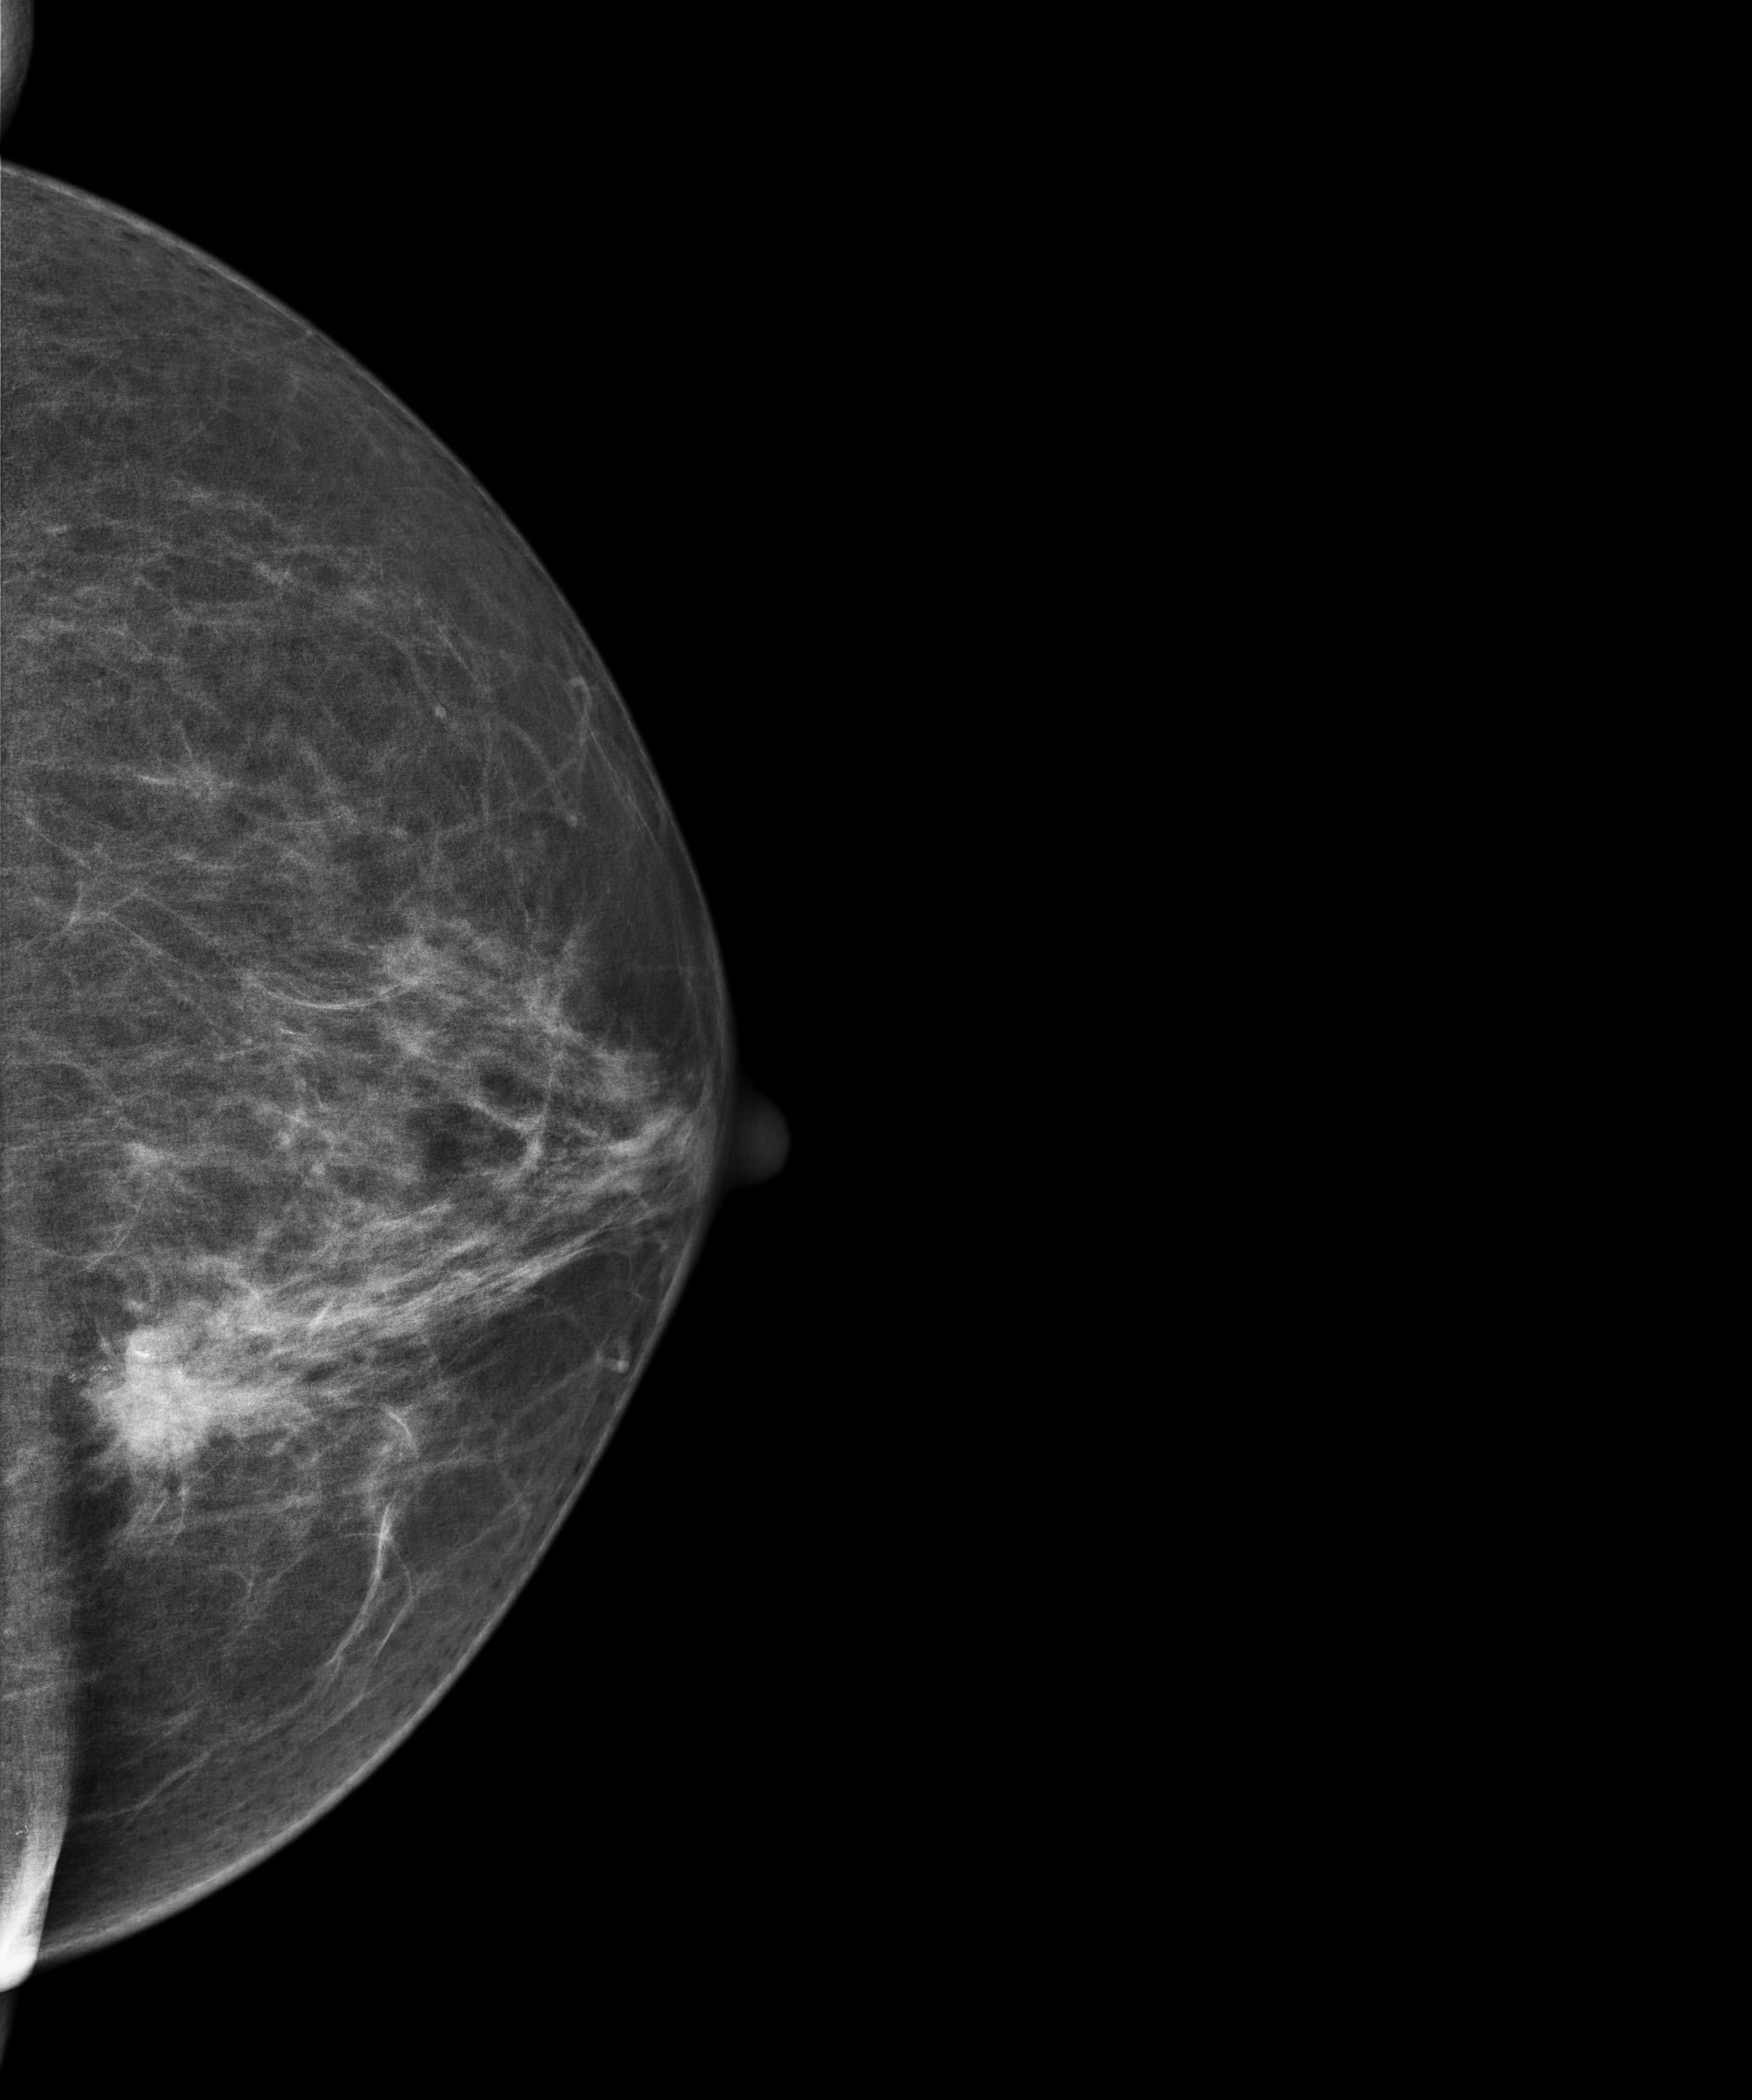
Left-breast mammogram, CC. Patient age 63.
This breast has a mass and calcifications, biopsy-proven malignant. Molecular subtype: luminal A.